Mammogram, right breast, CC view. 66-year-old patient.
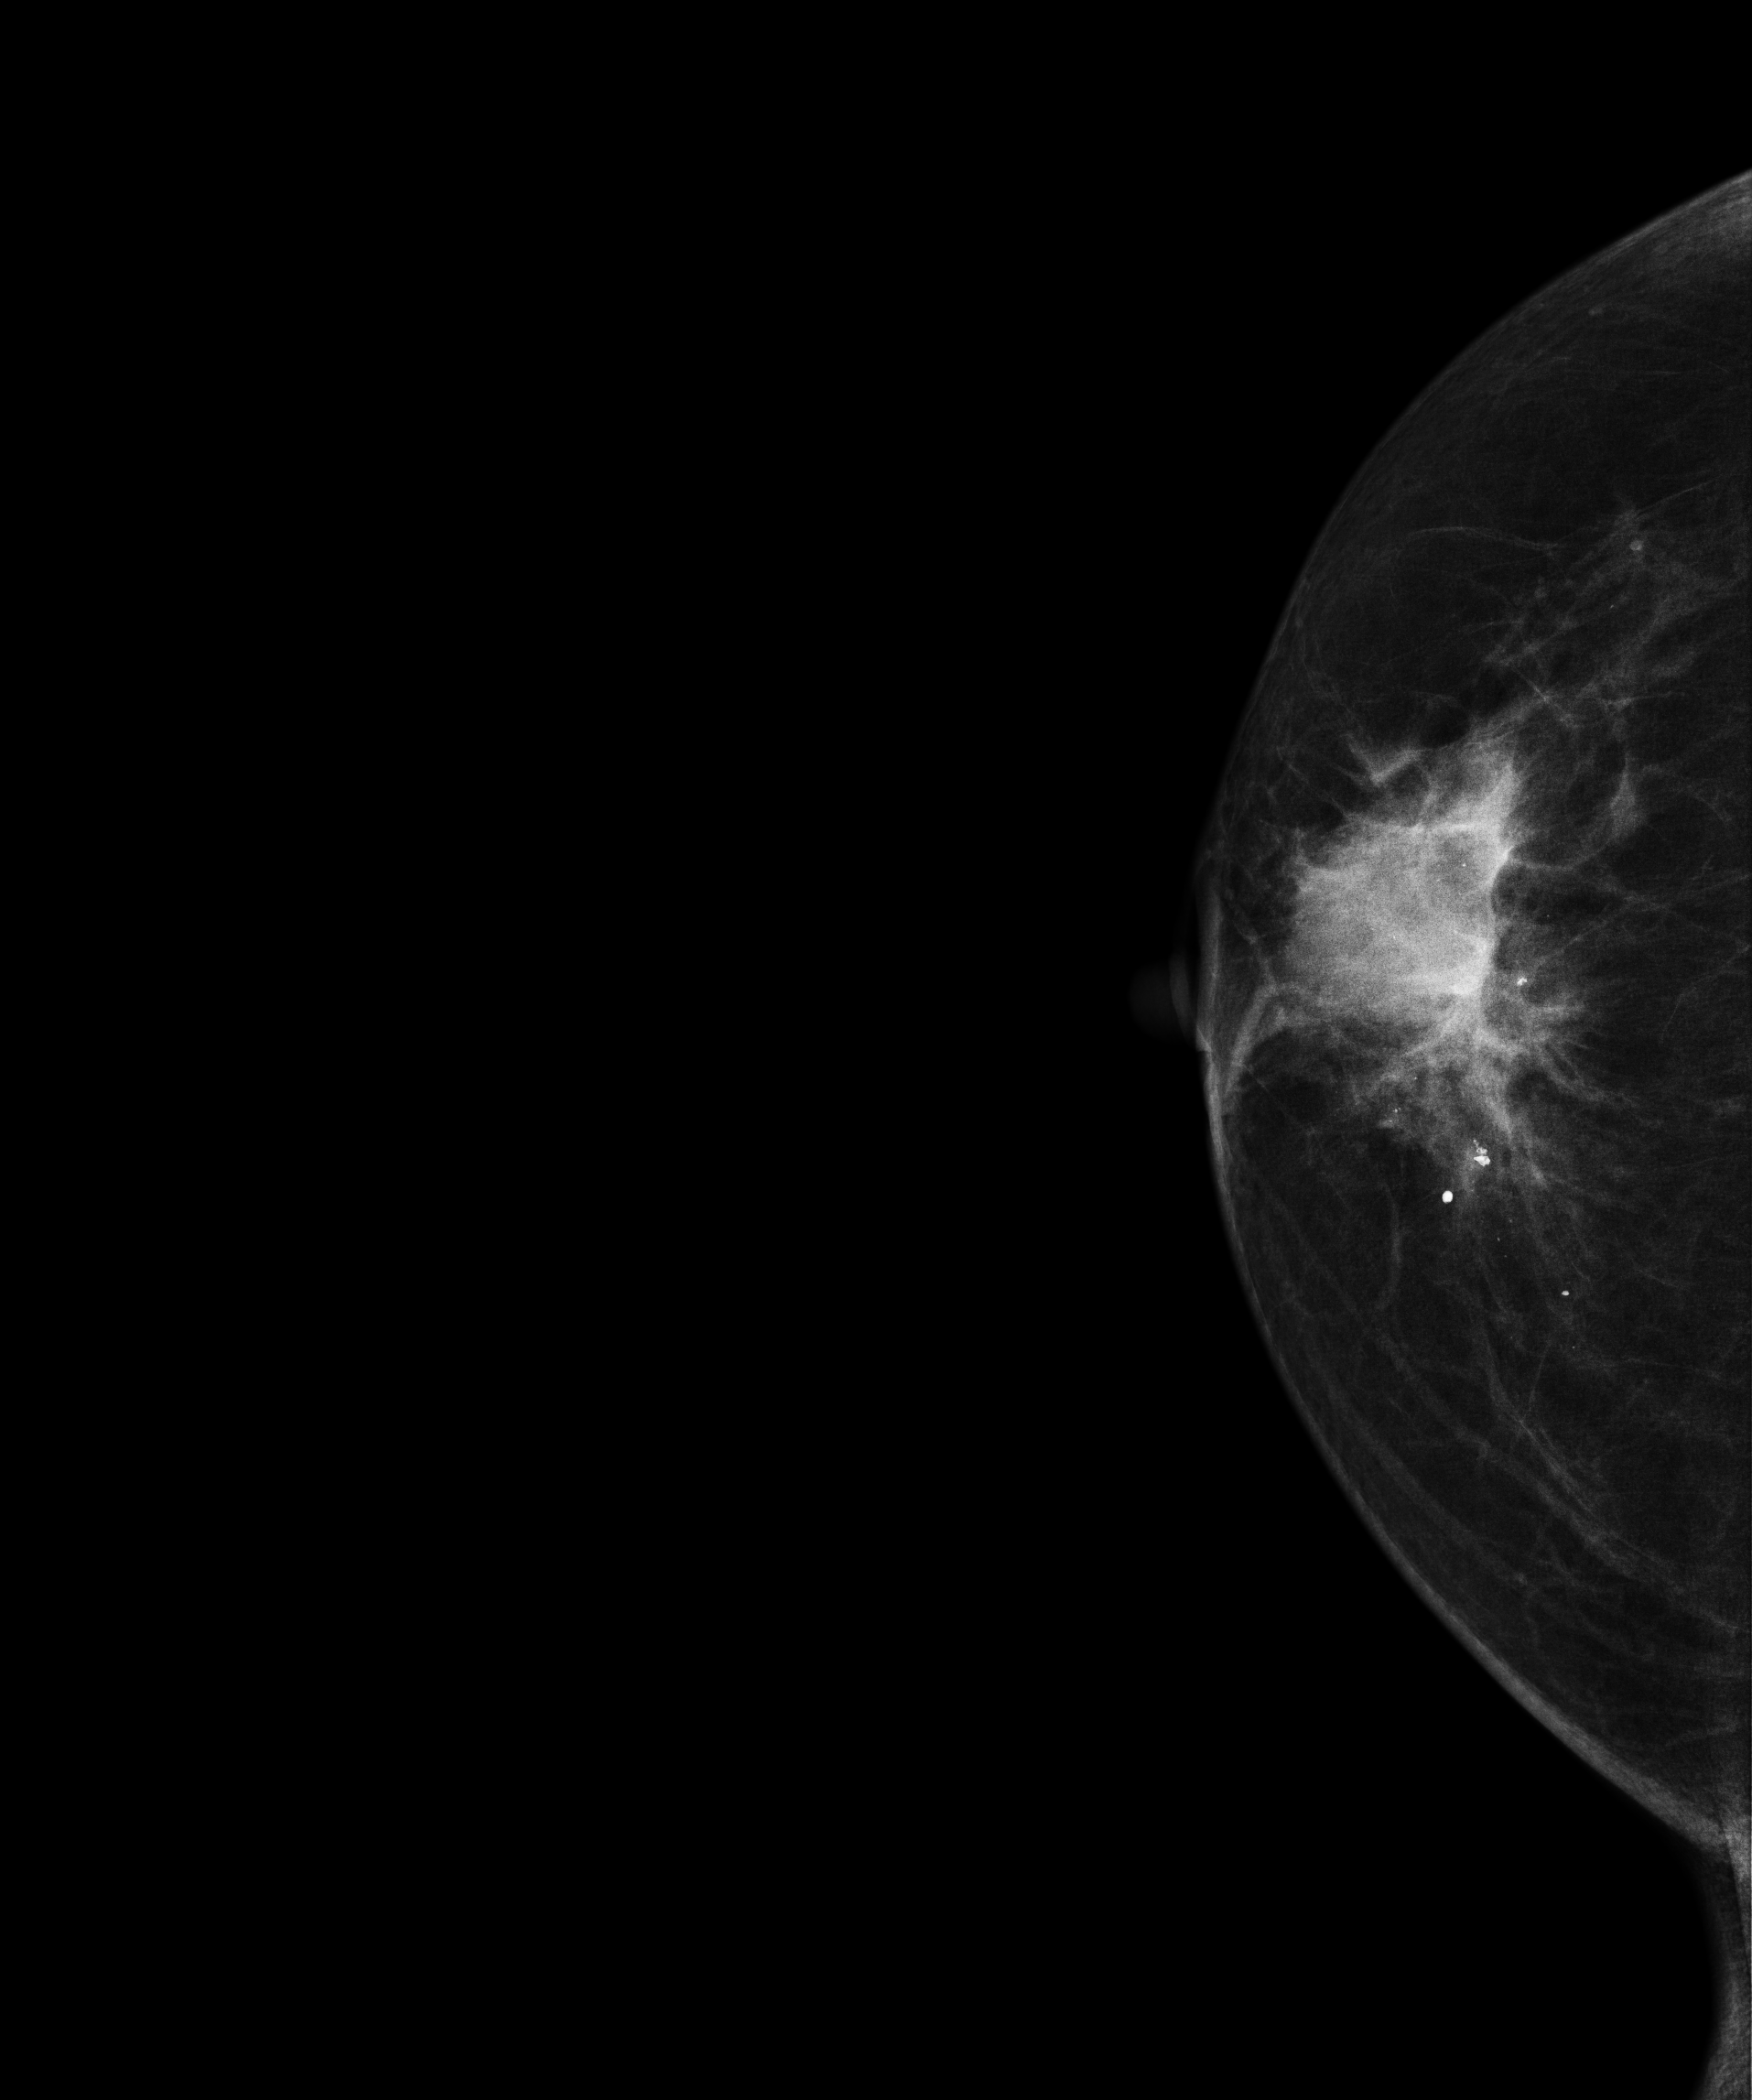
This breast has a mass and calcifications, pathology-confirmed malignant. Molecular subtype: luminal A.